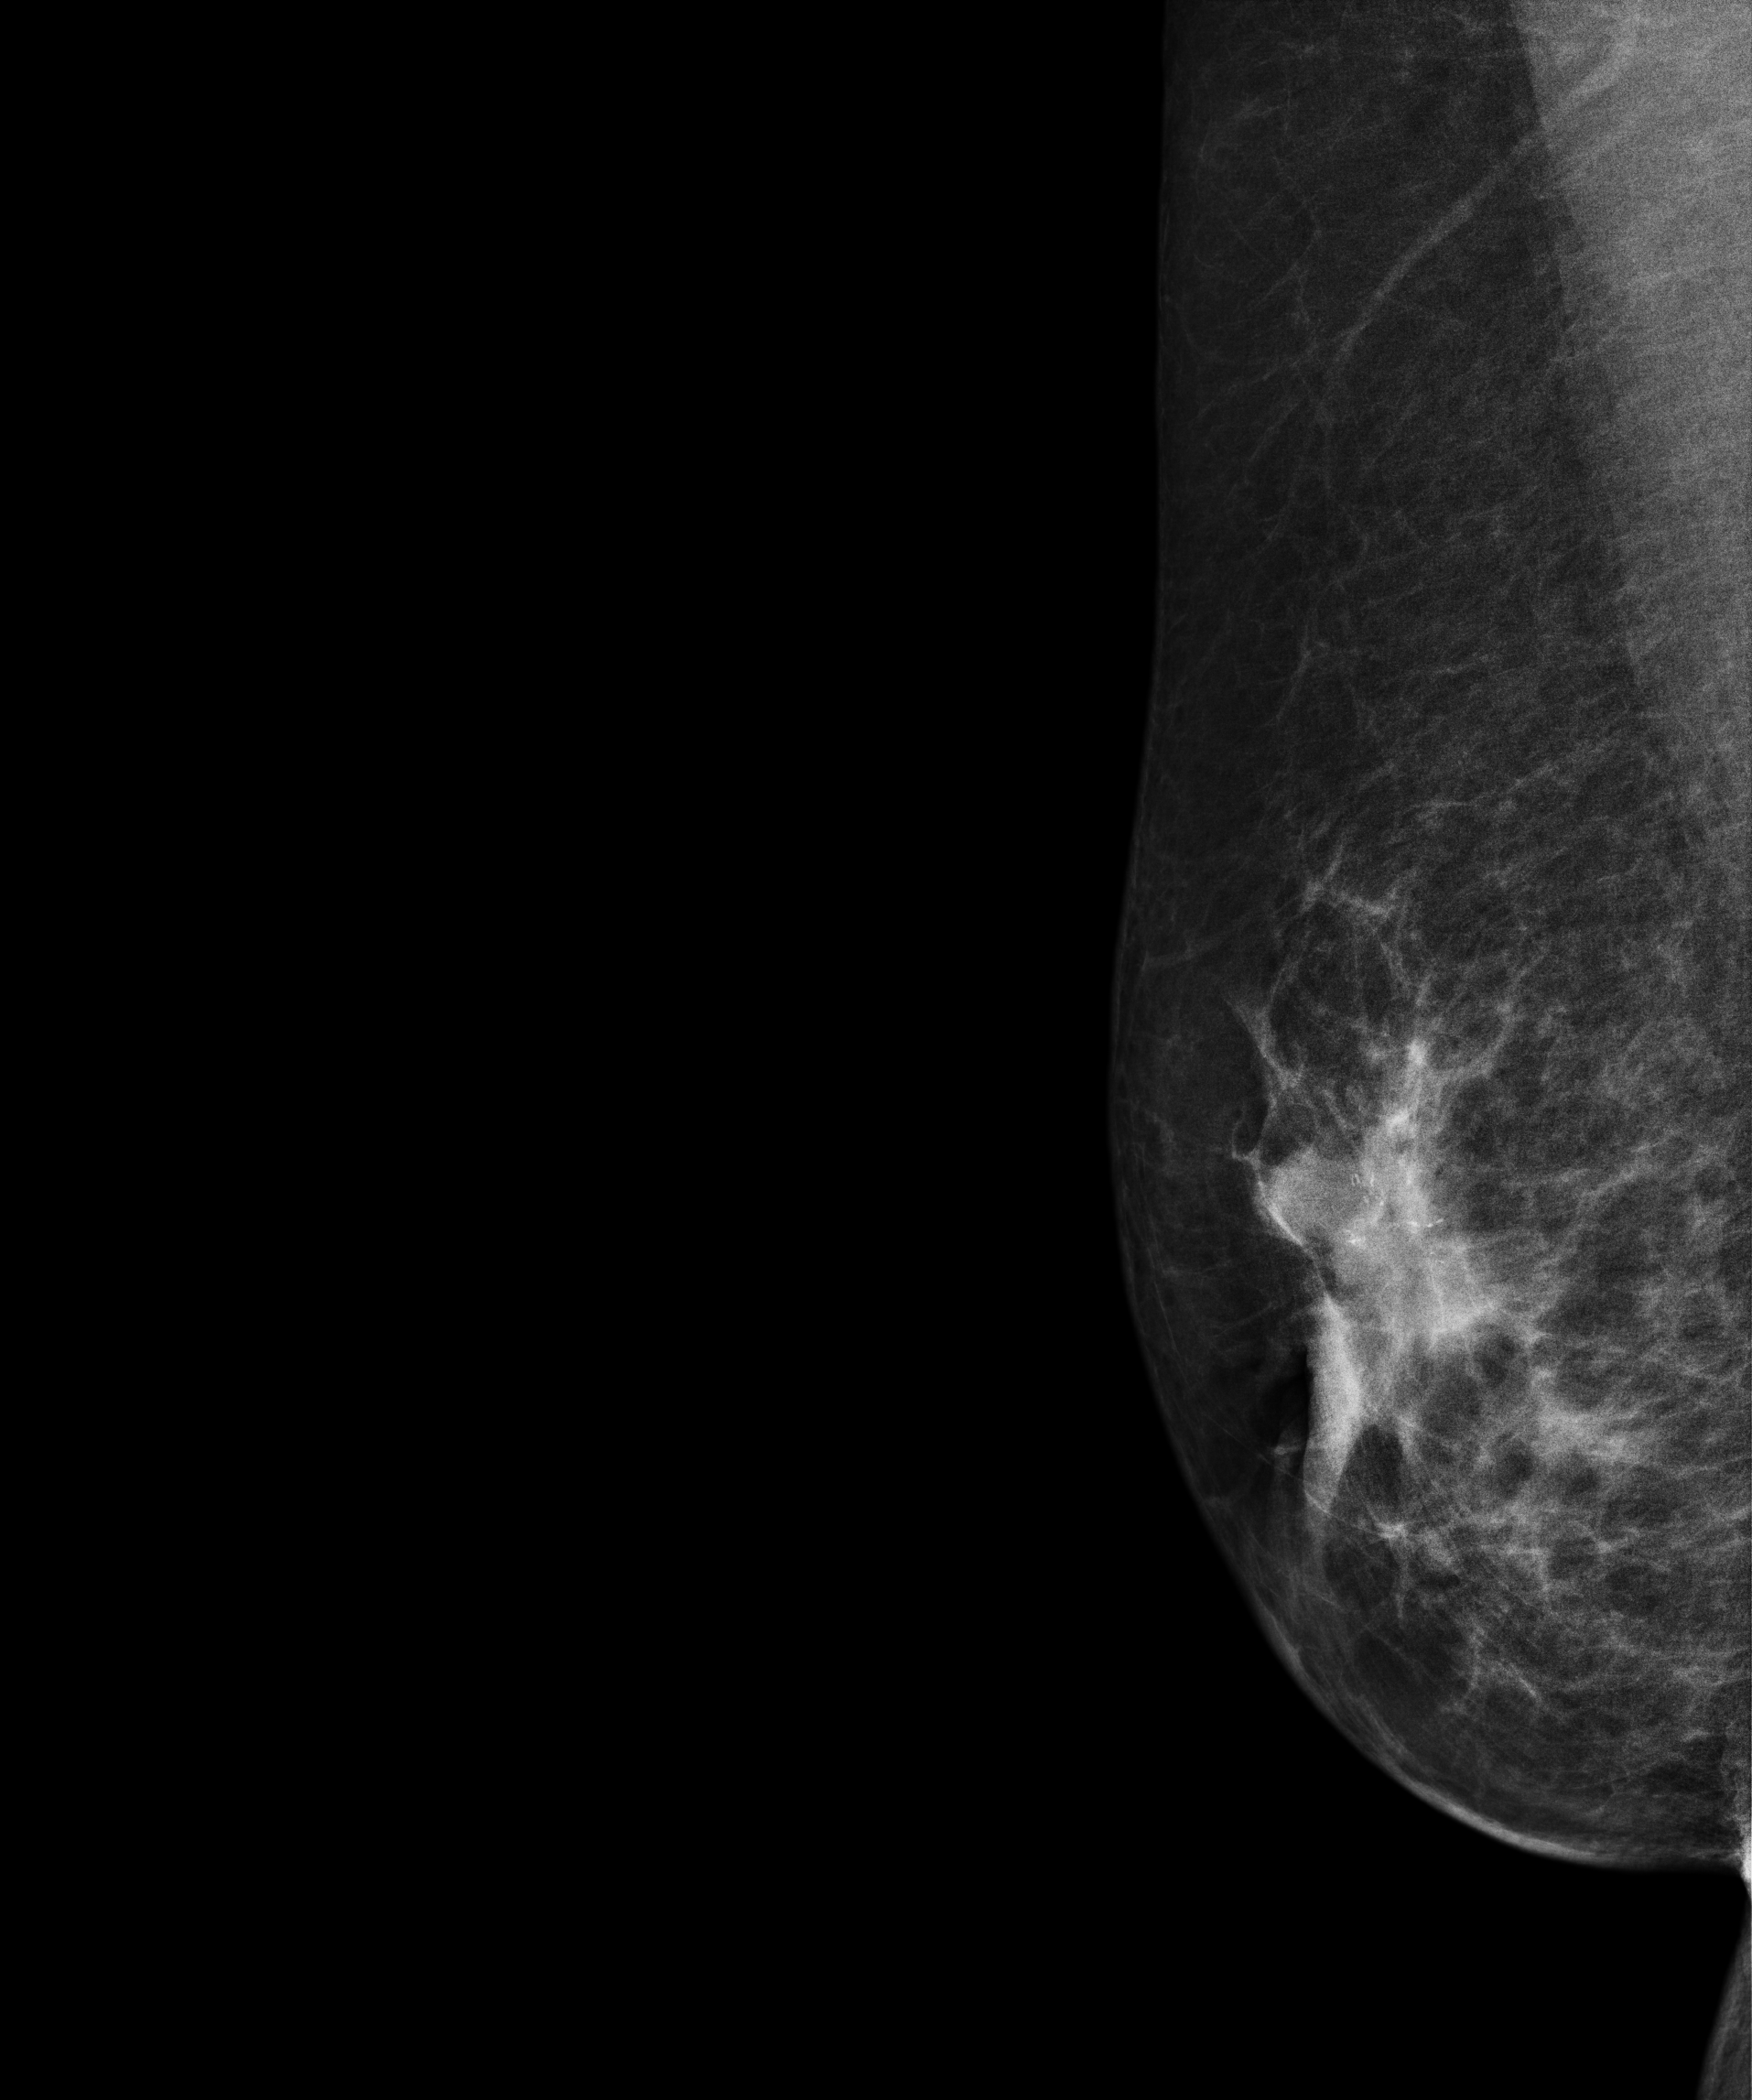
MLO mammogram of the right breast. Patient age 82.
This breast has a mass and calcifications, biopsy-proven malignant. Molecular subtype: luminal B.